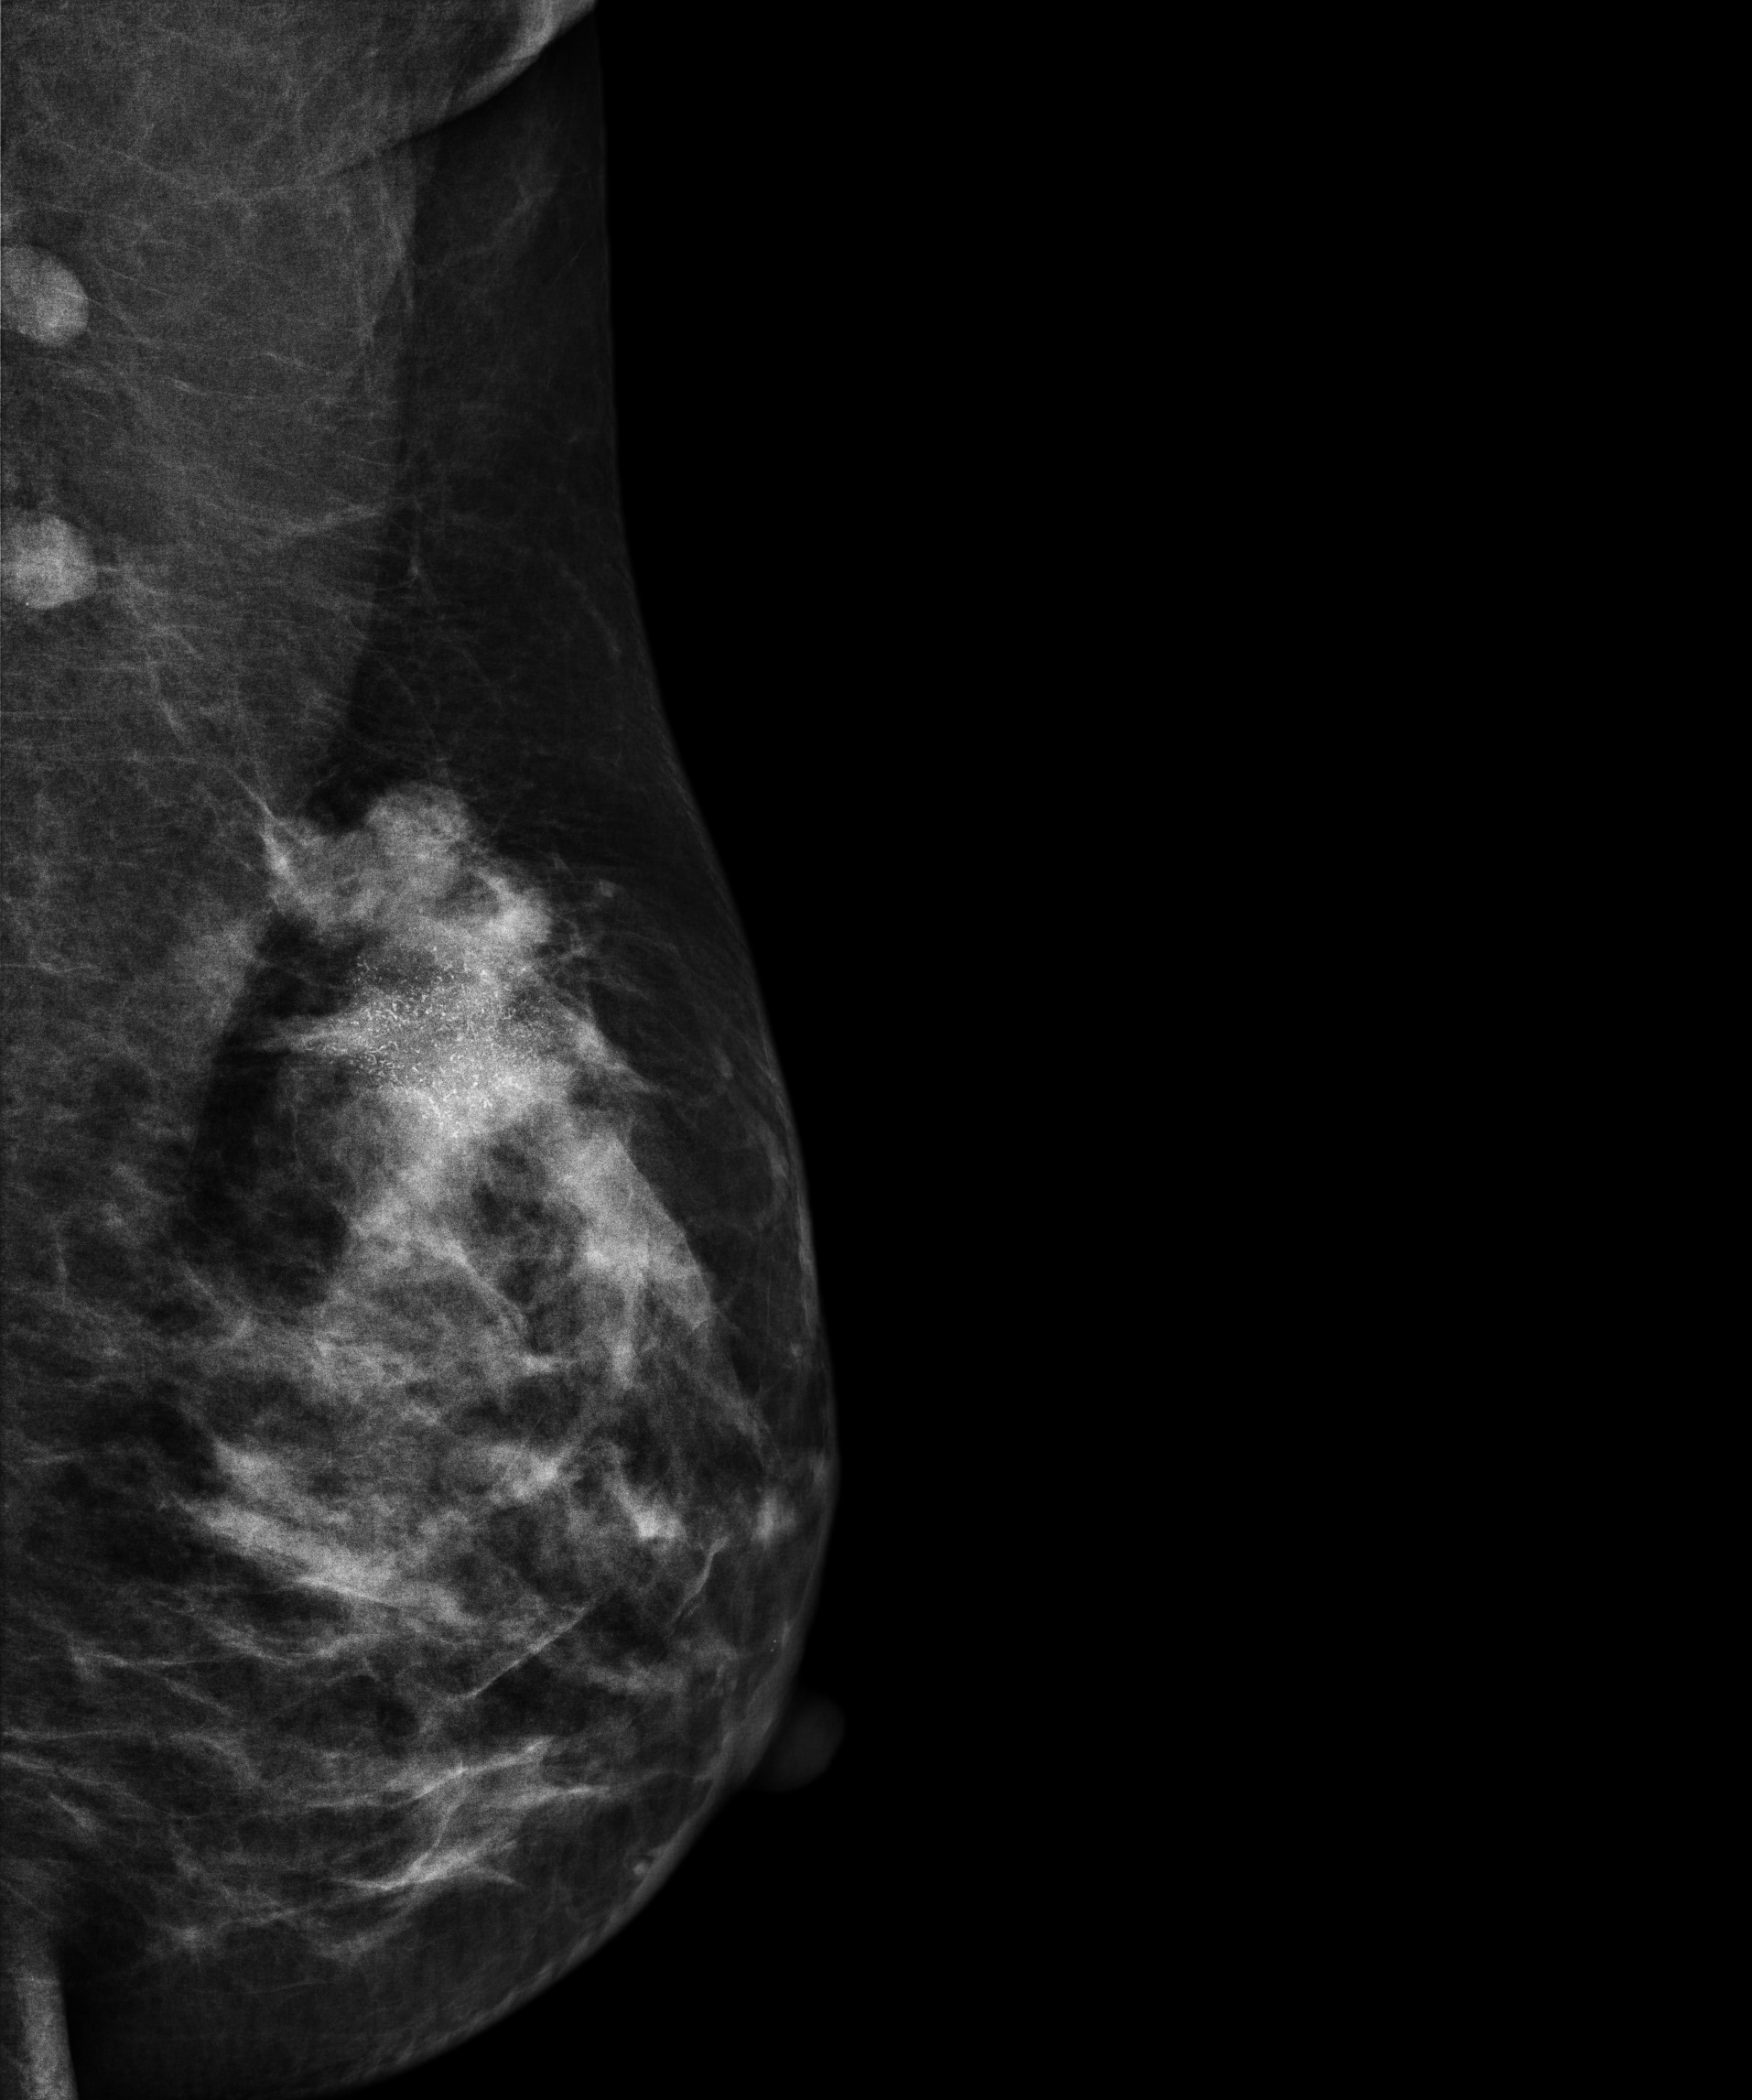
Digital mammography. Left breast, medio-lateral oblique projection. 37 y/o patient.
This breast has calcifications, histologically confirmed malignant. Molecular subtype: luminal B.